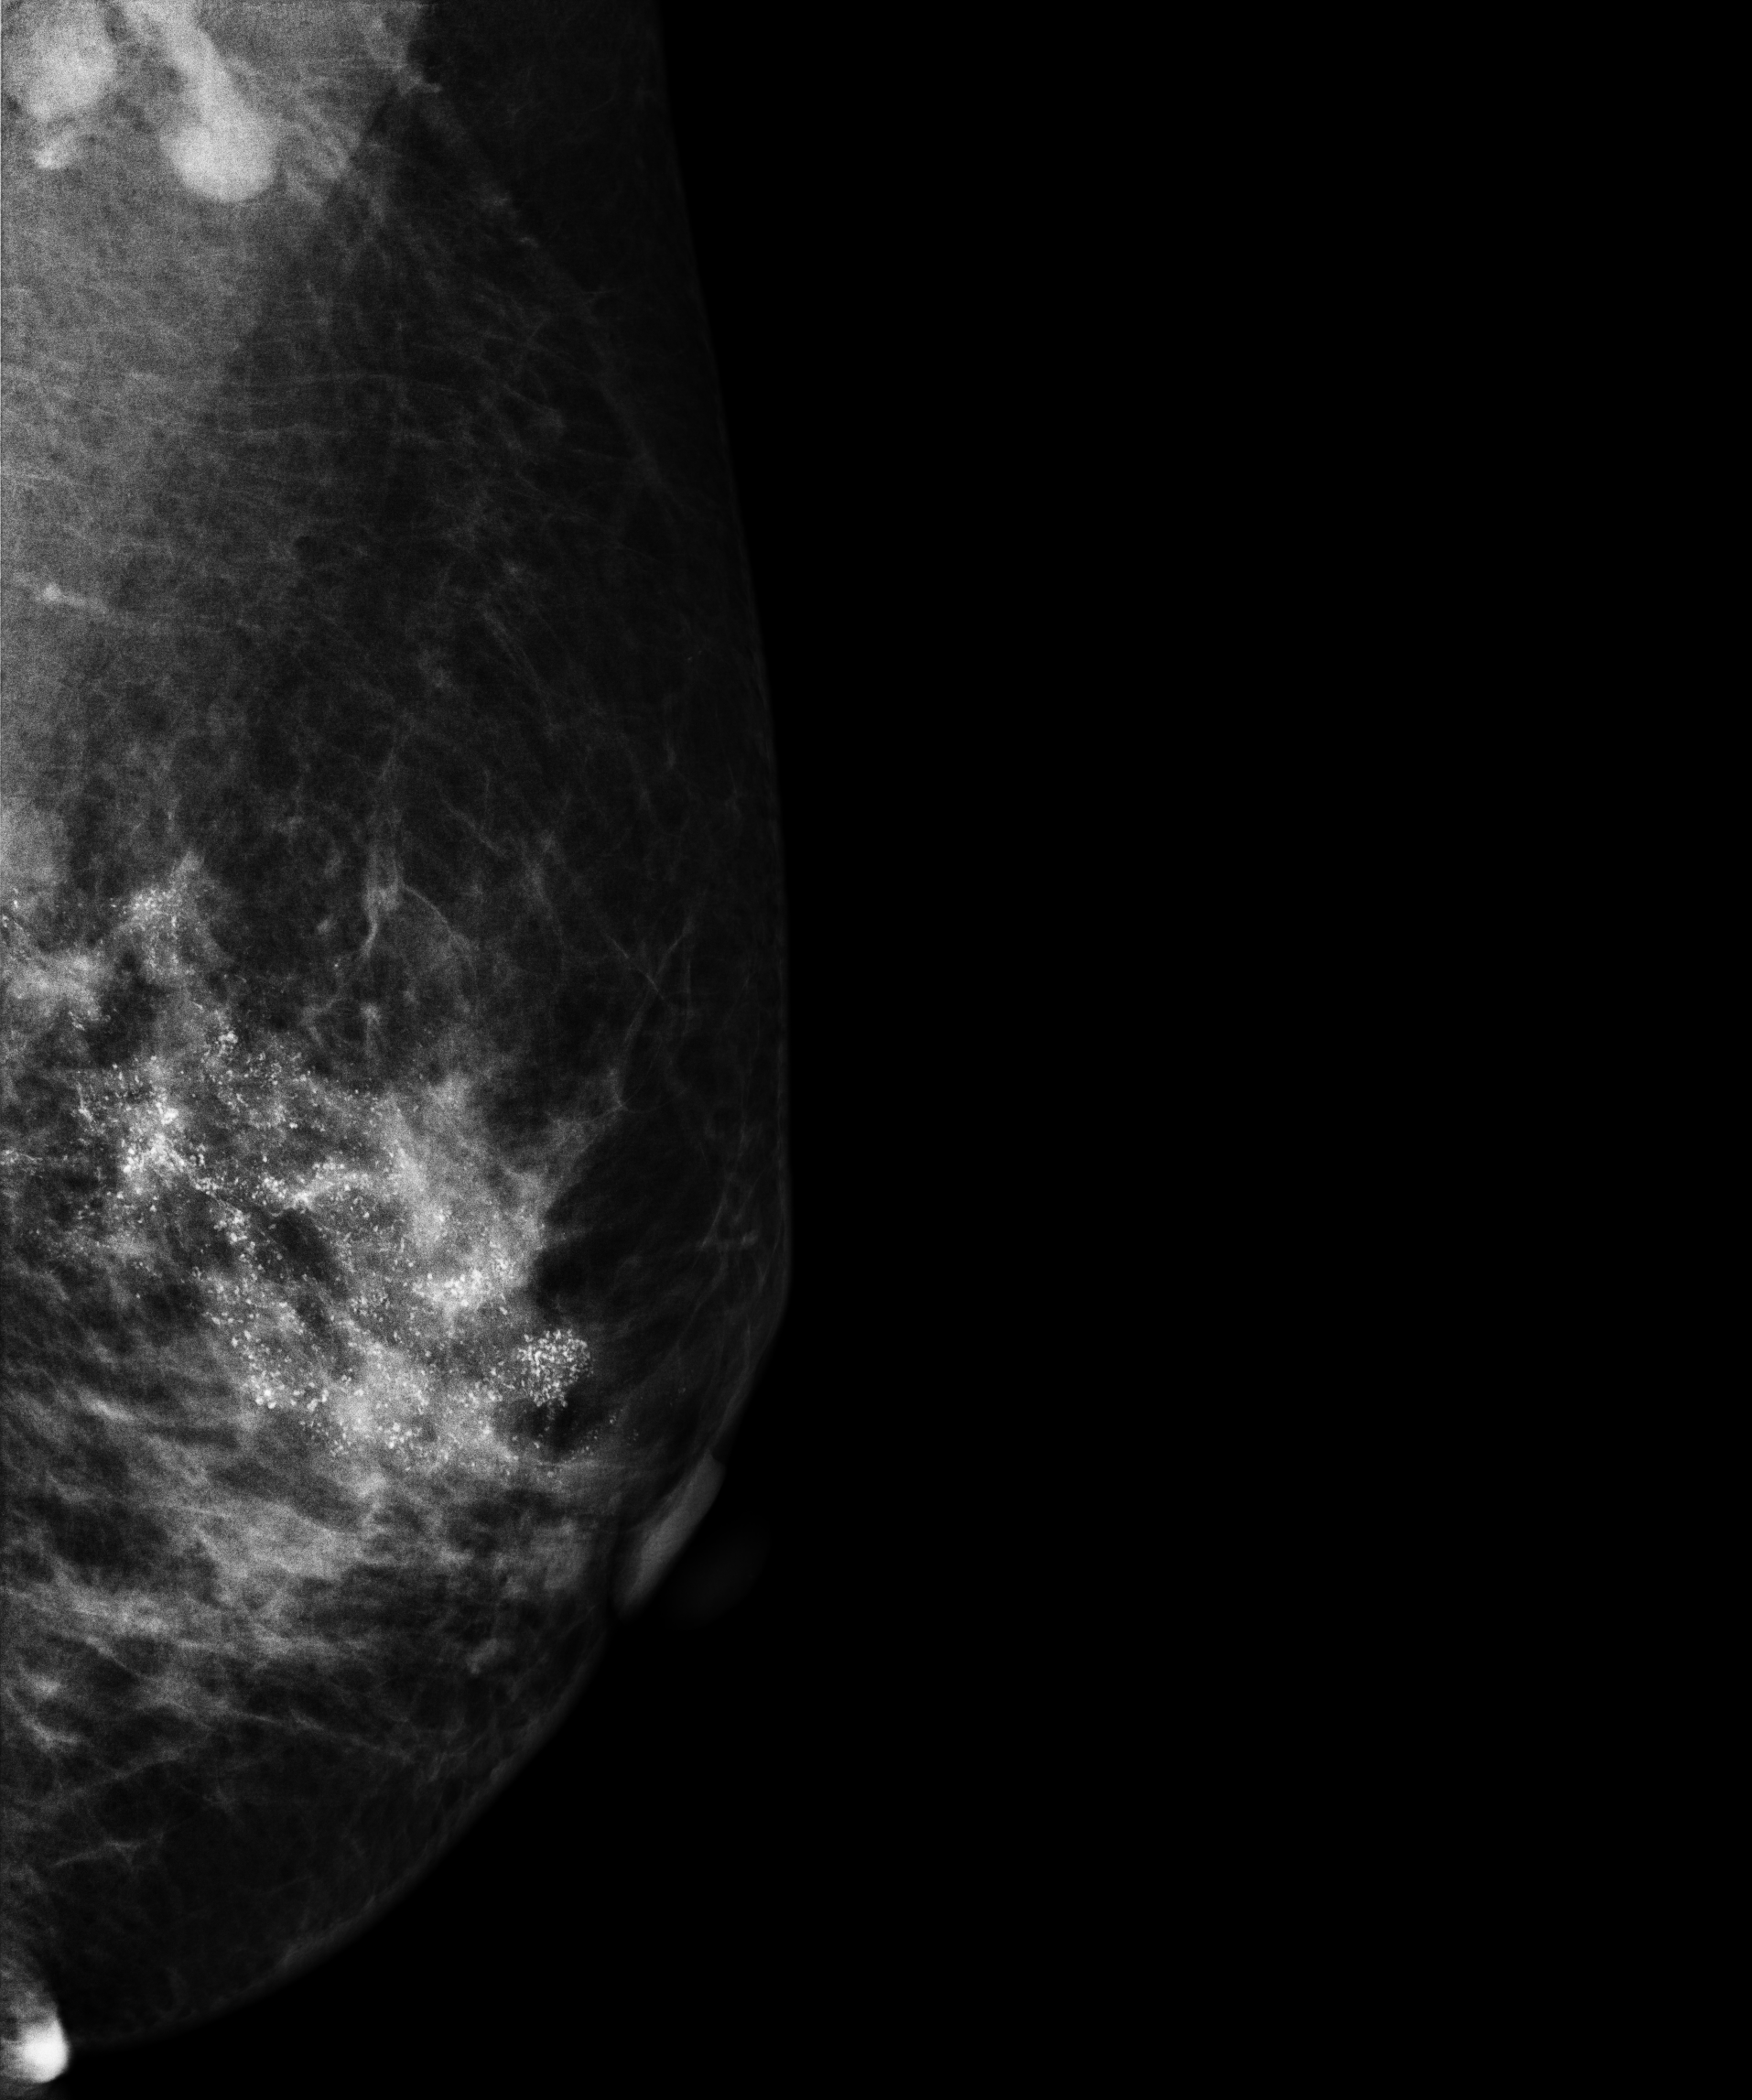
Left-breast mammogram, MLO. 42-year-old patient.
This breast has a mass and calcifications, biopsy-proven malignant. Molecular subtype: luminal B.